Mammogram, left breast, MLO view. 48-year-old patient.
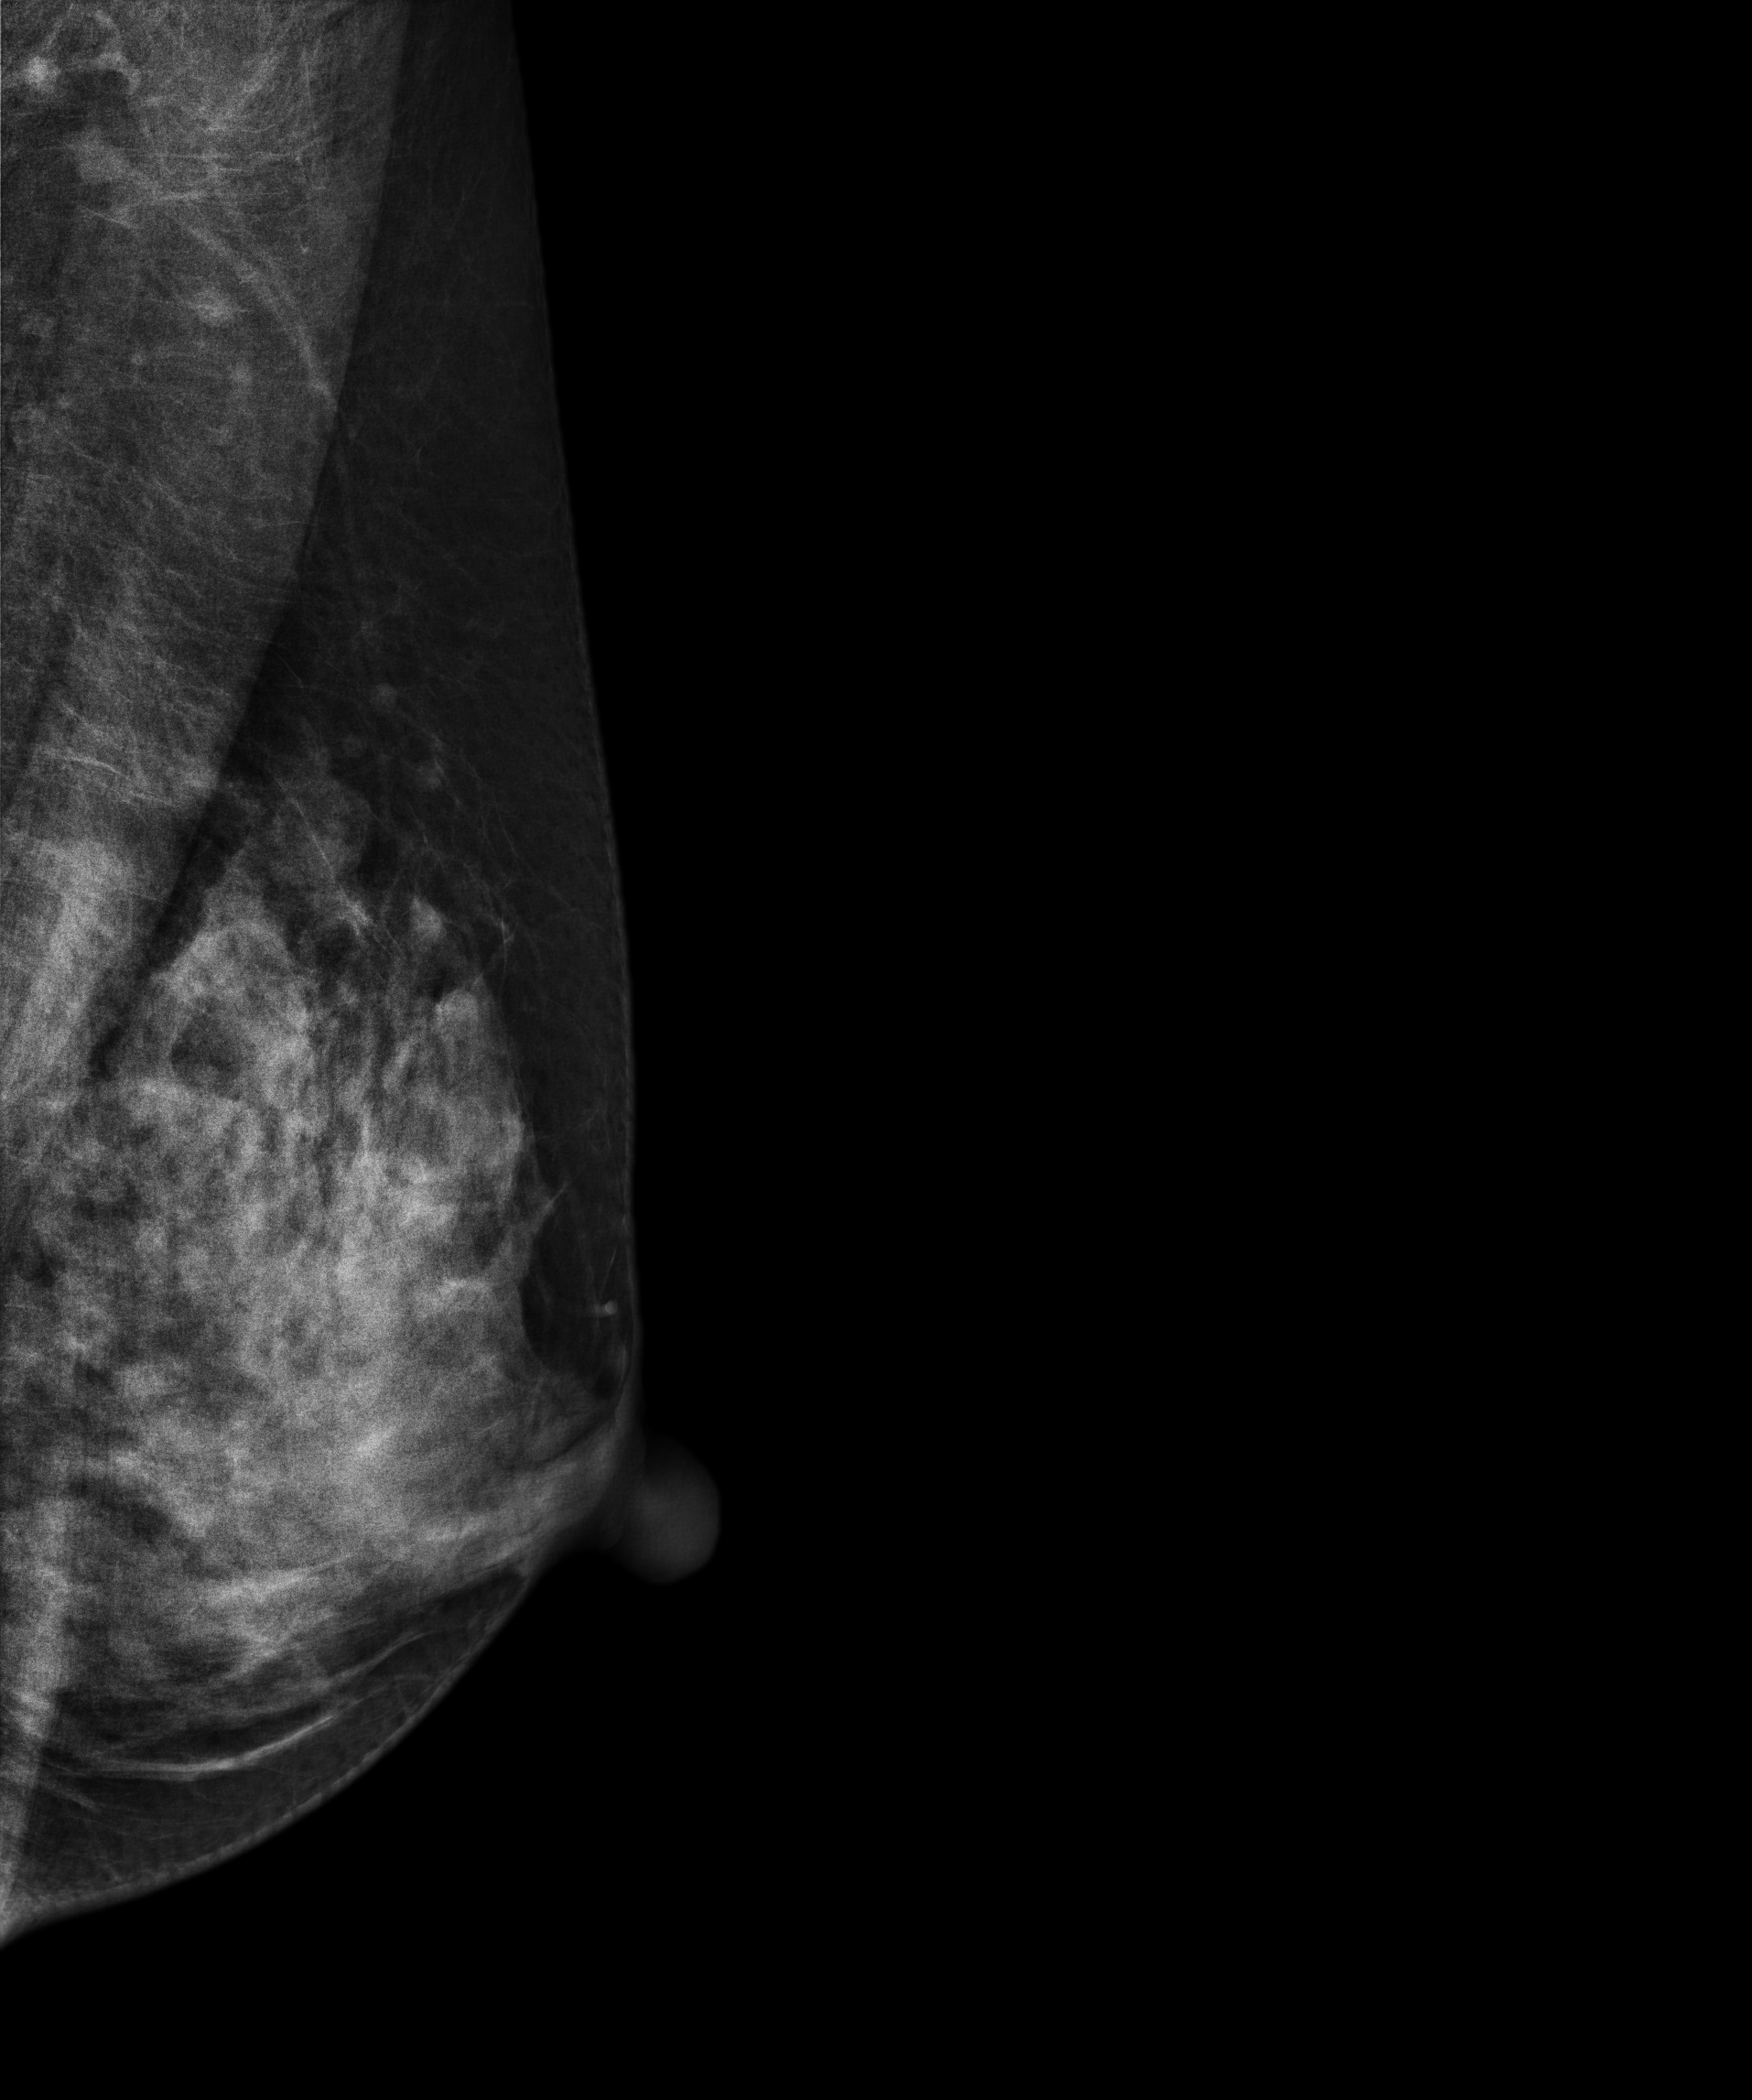
Contralateral breast — no documented abnormality on this side.